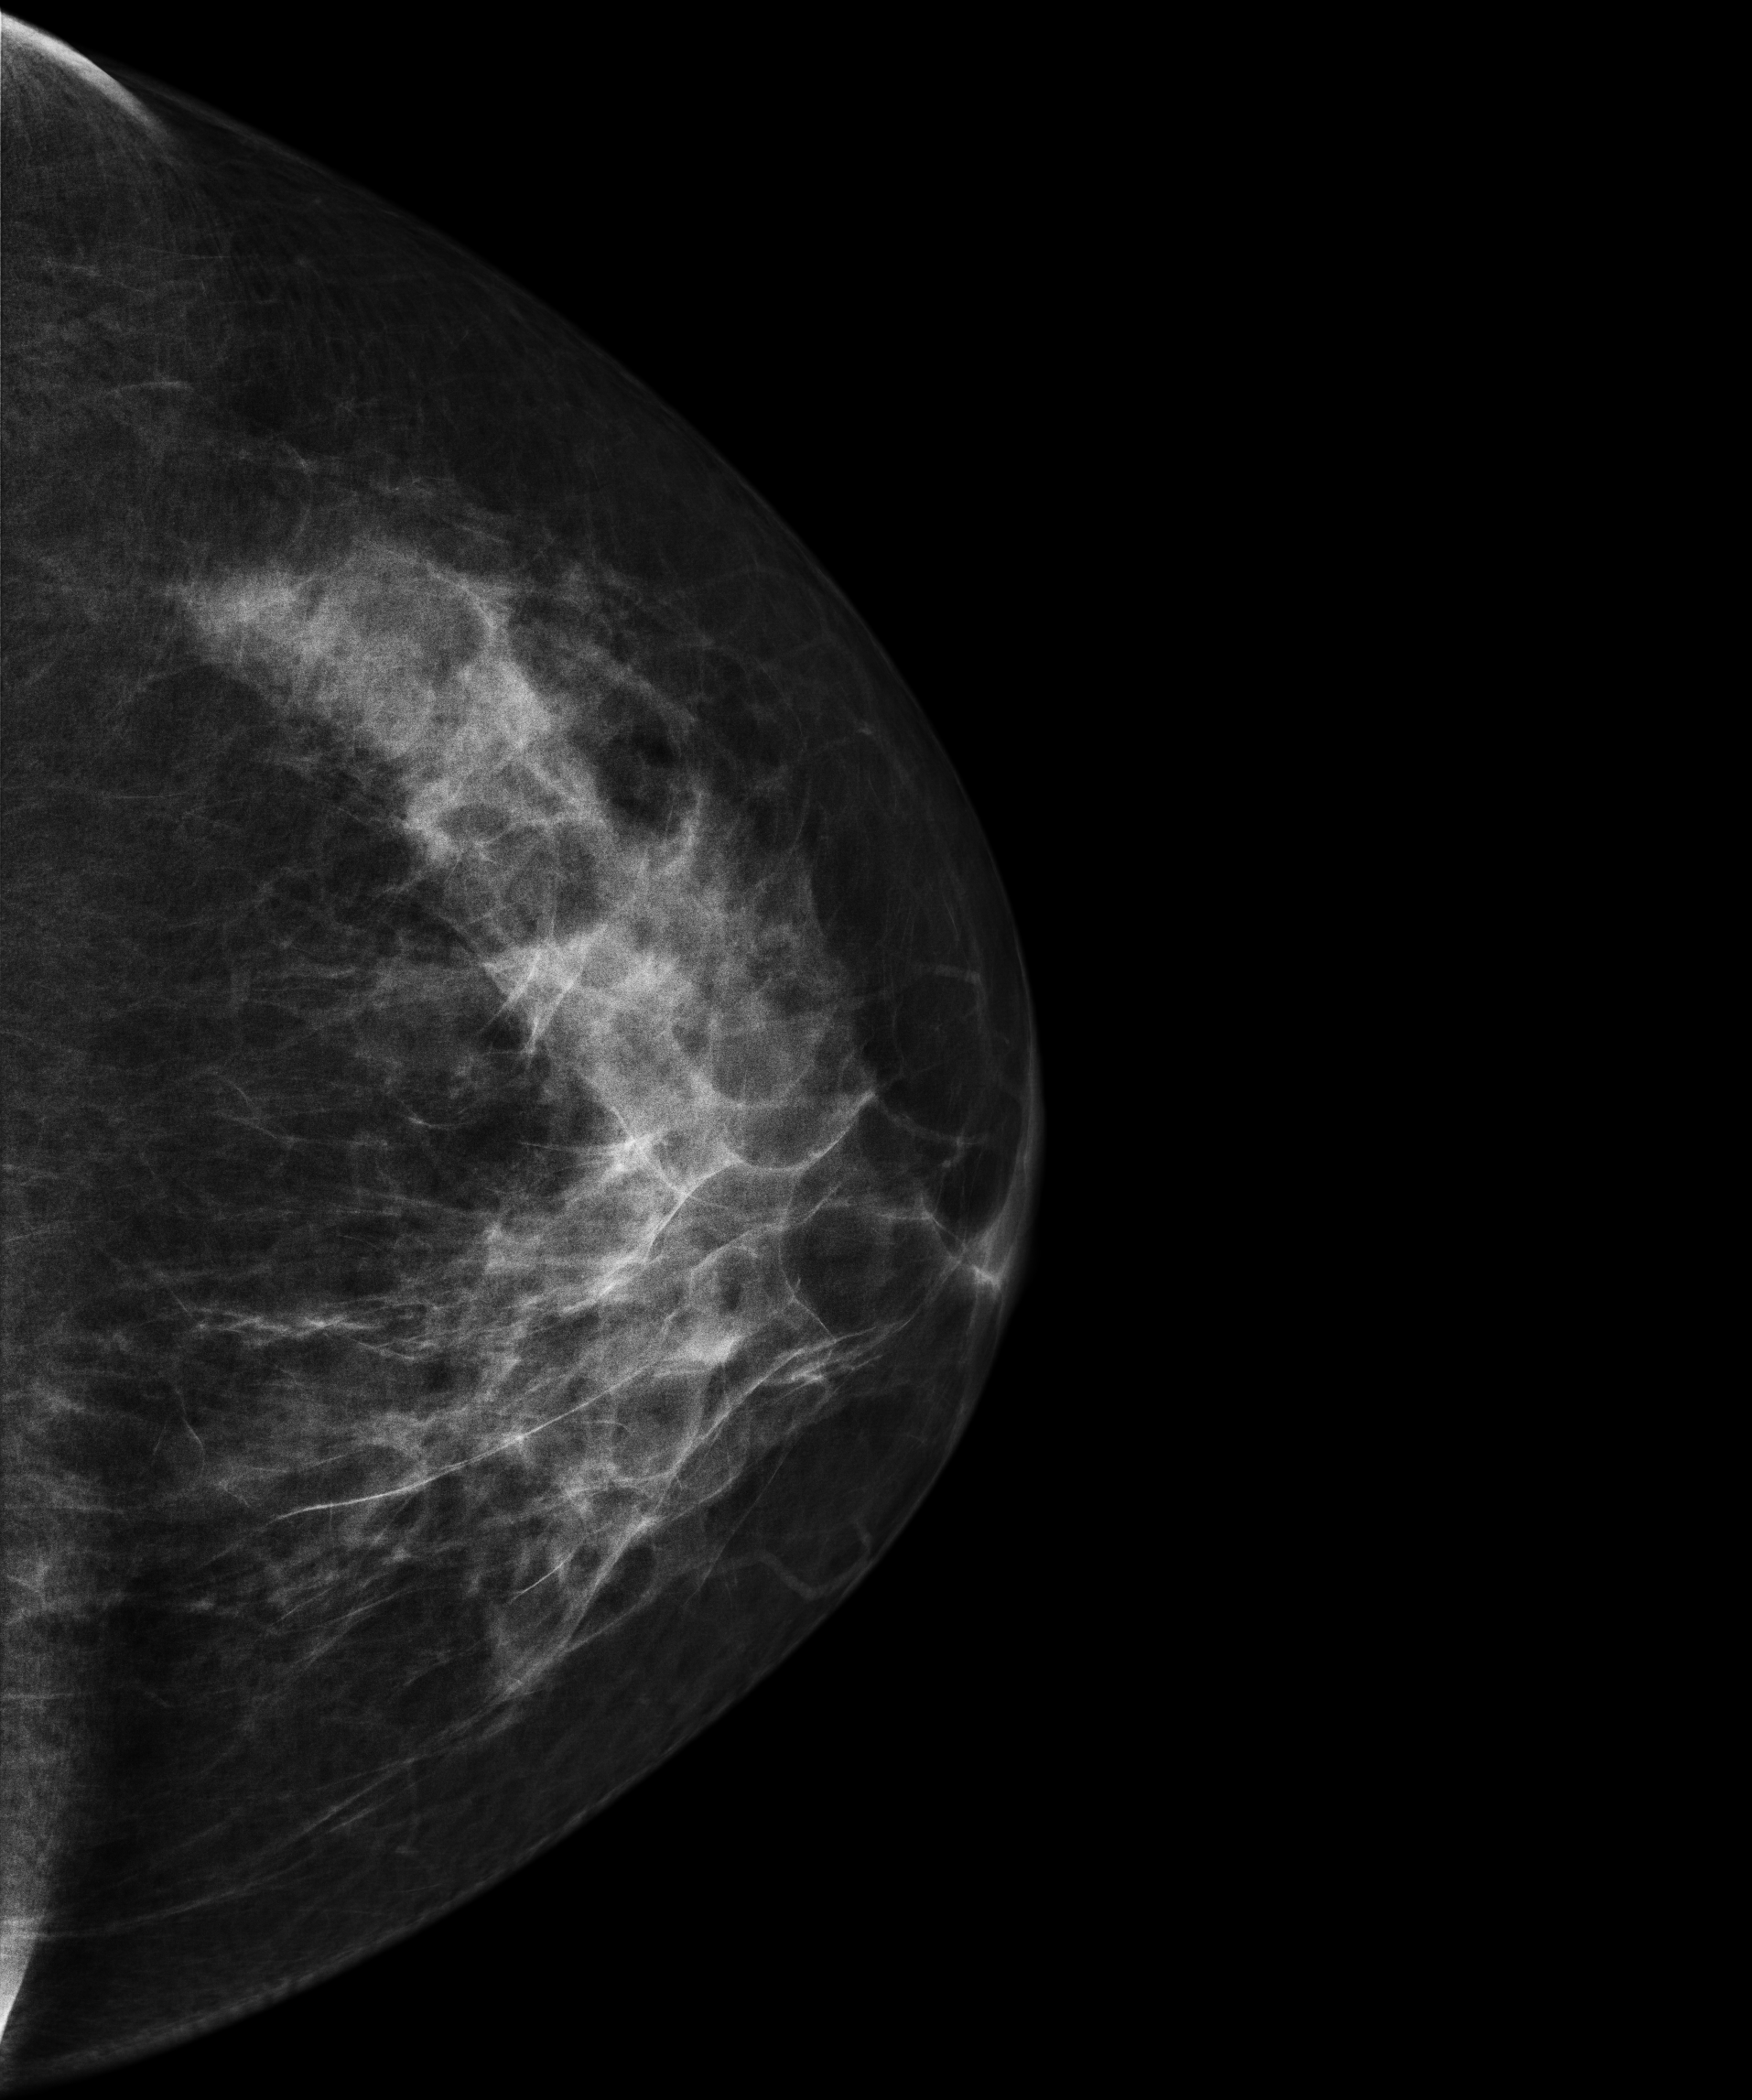
CC mammogram of the left breast. Patient age 63.
Contralateral breast — no documented abnormality on this side.